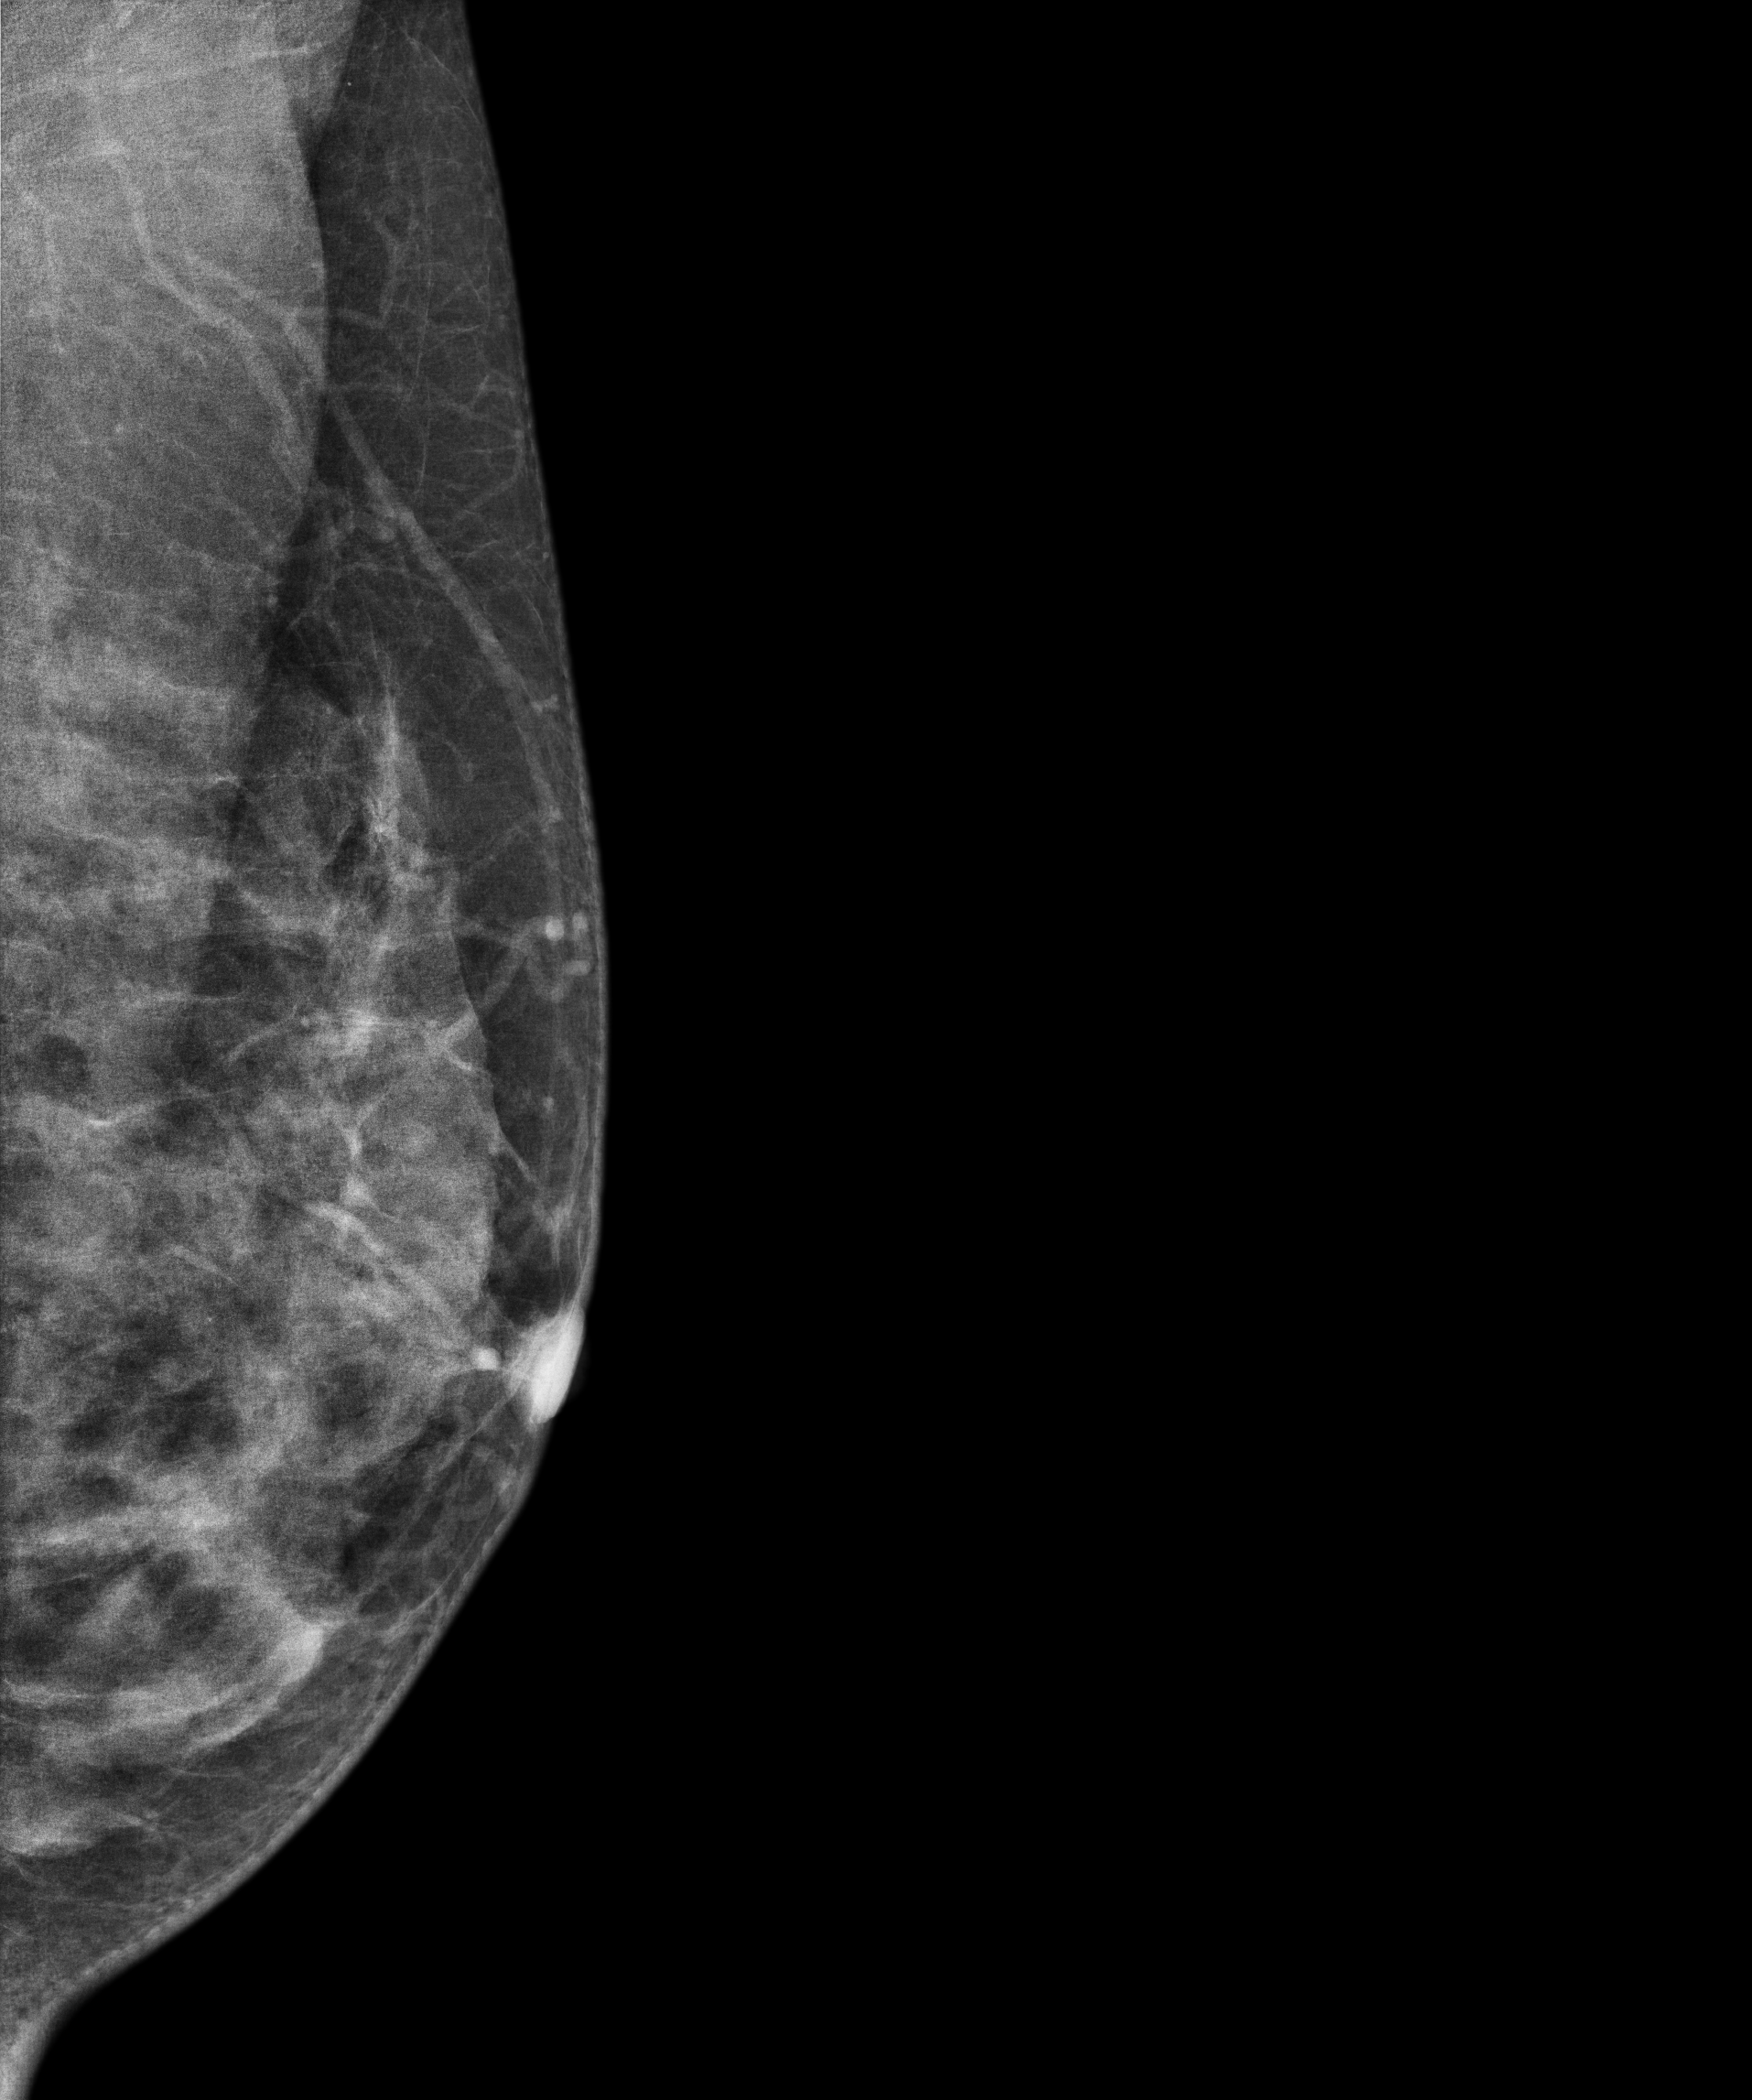
Digital mammography. Left breast, medio-lateral oblique projection. 35 y/o patient.
Contralateral breast — no documented abnormality on this side.